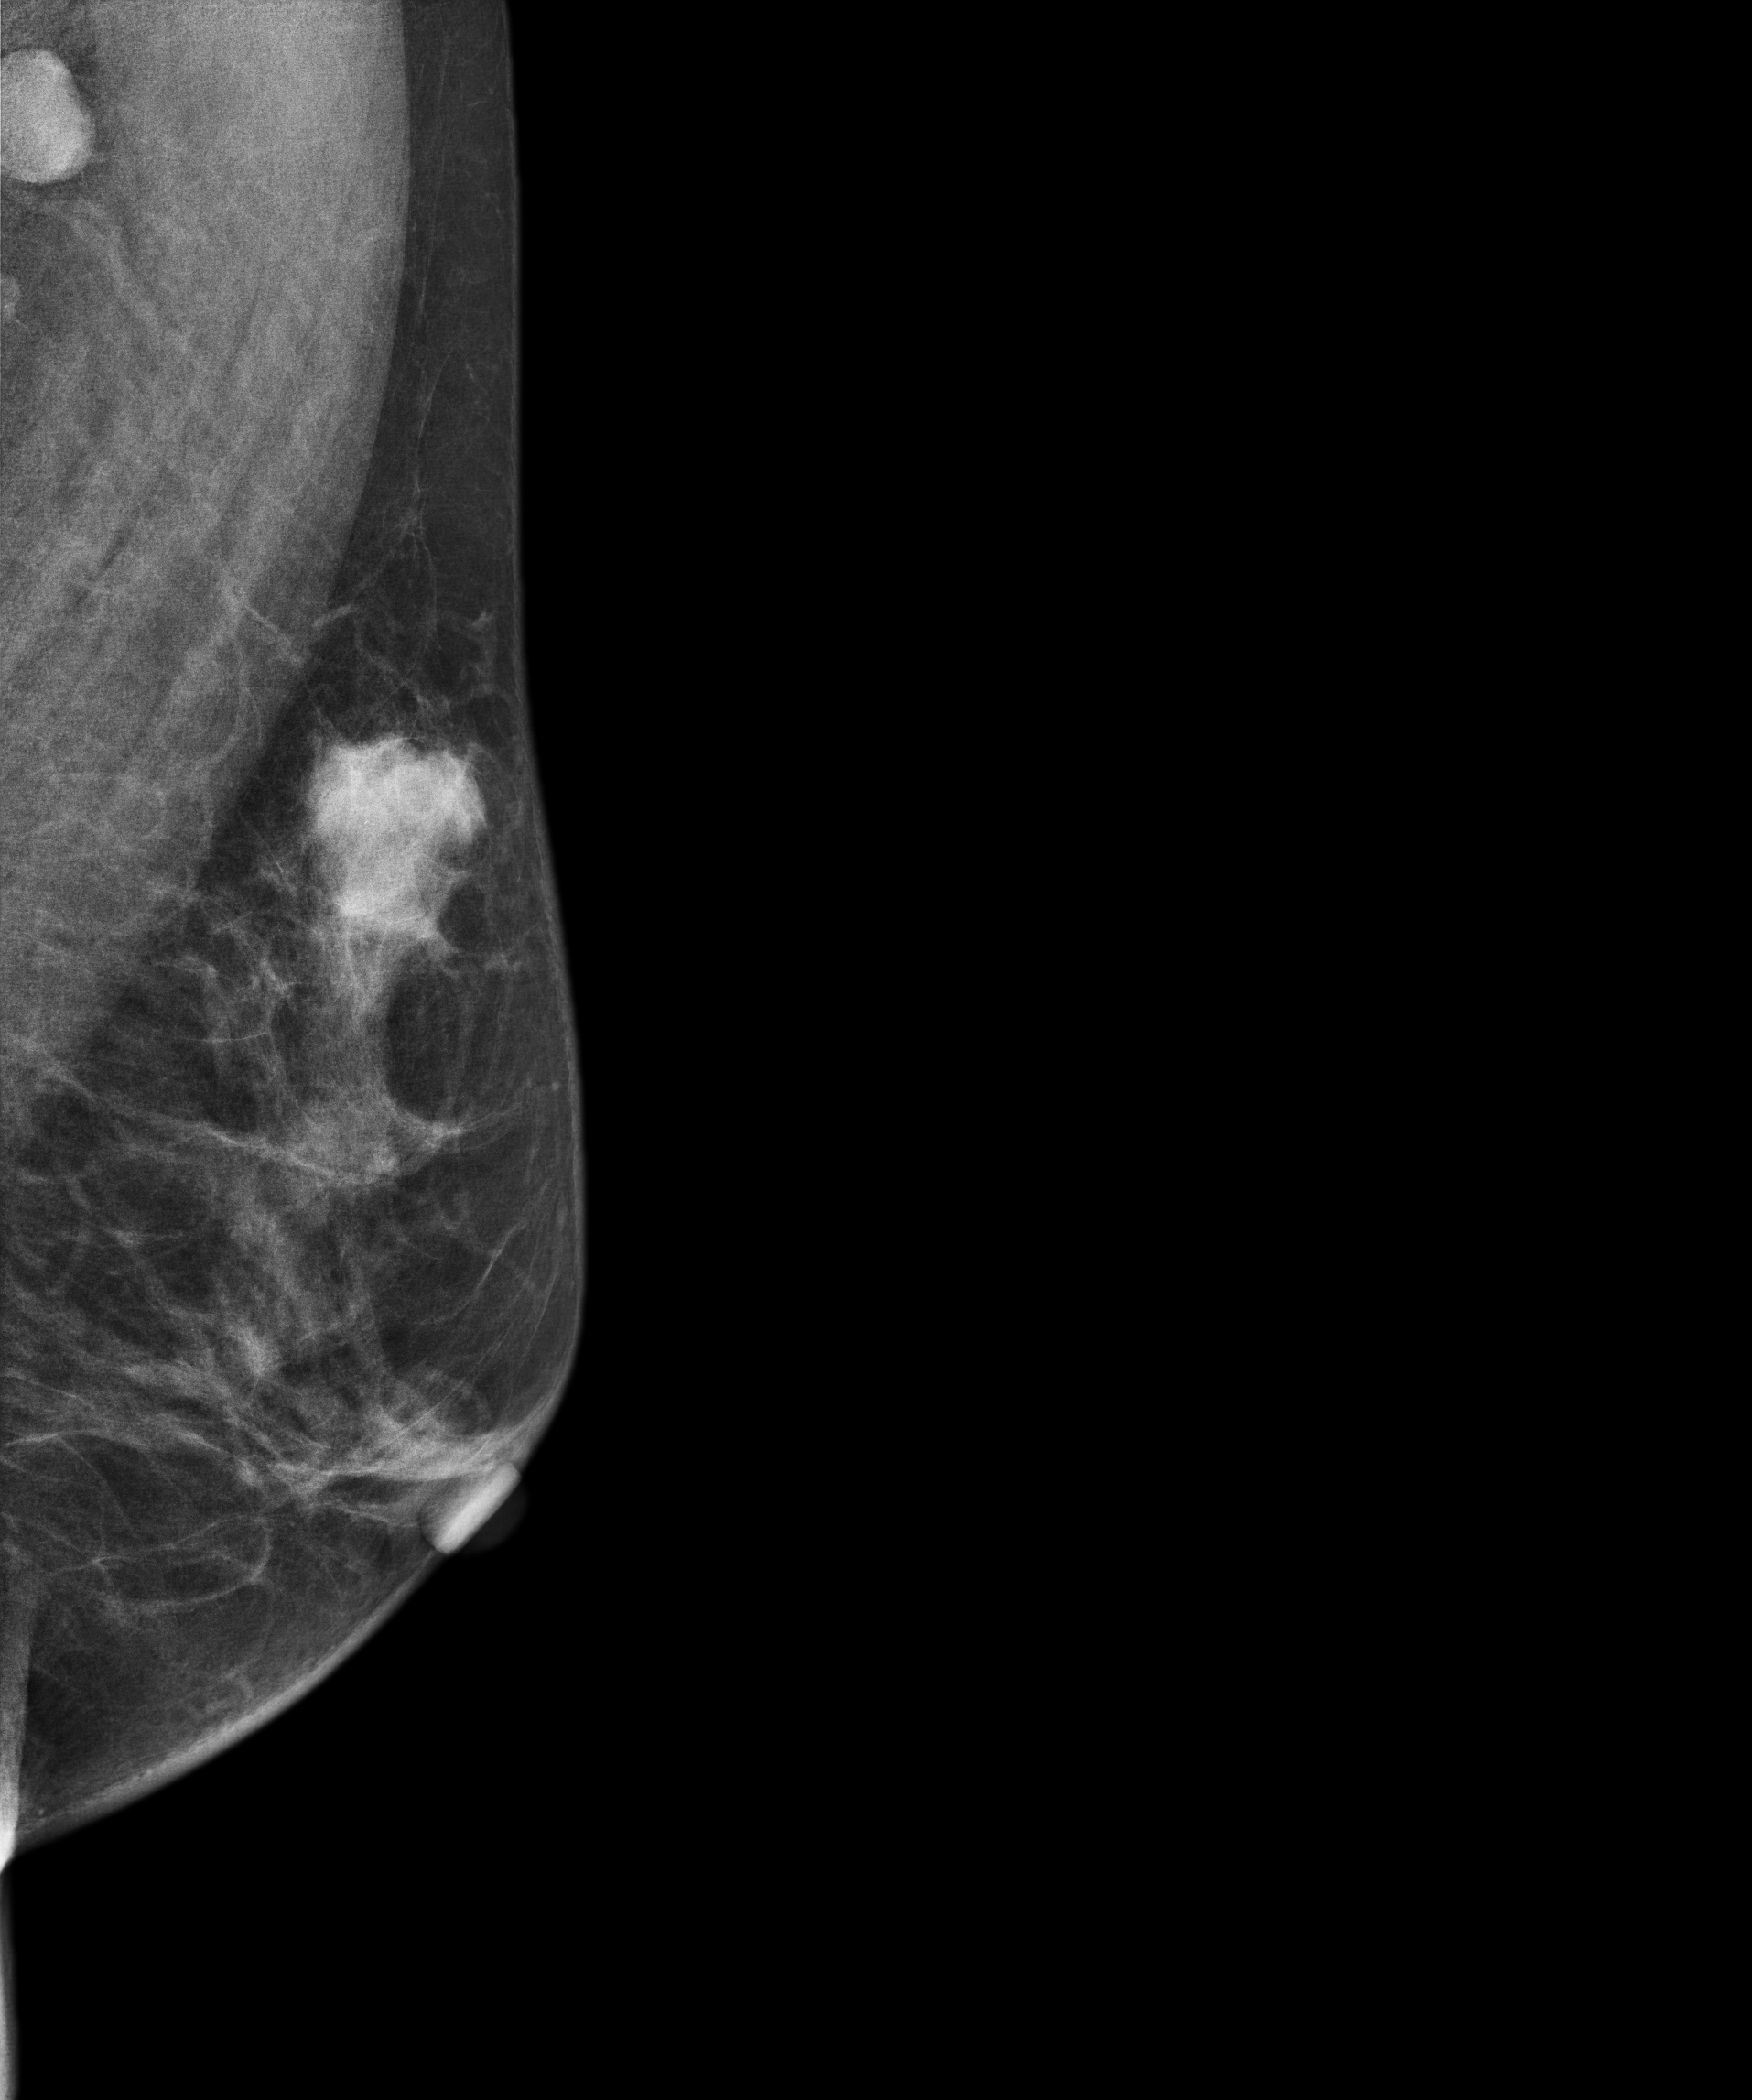
Mammogram, left breast, medio-lateral oblique view. 56-year-old patient.
This breast has a mass, histologically confirmed malignant. Molecular subtype: HER2-enriched.